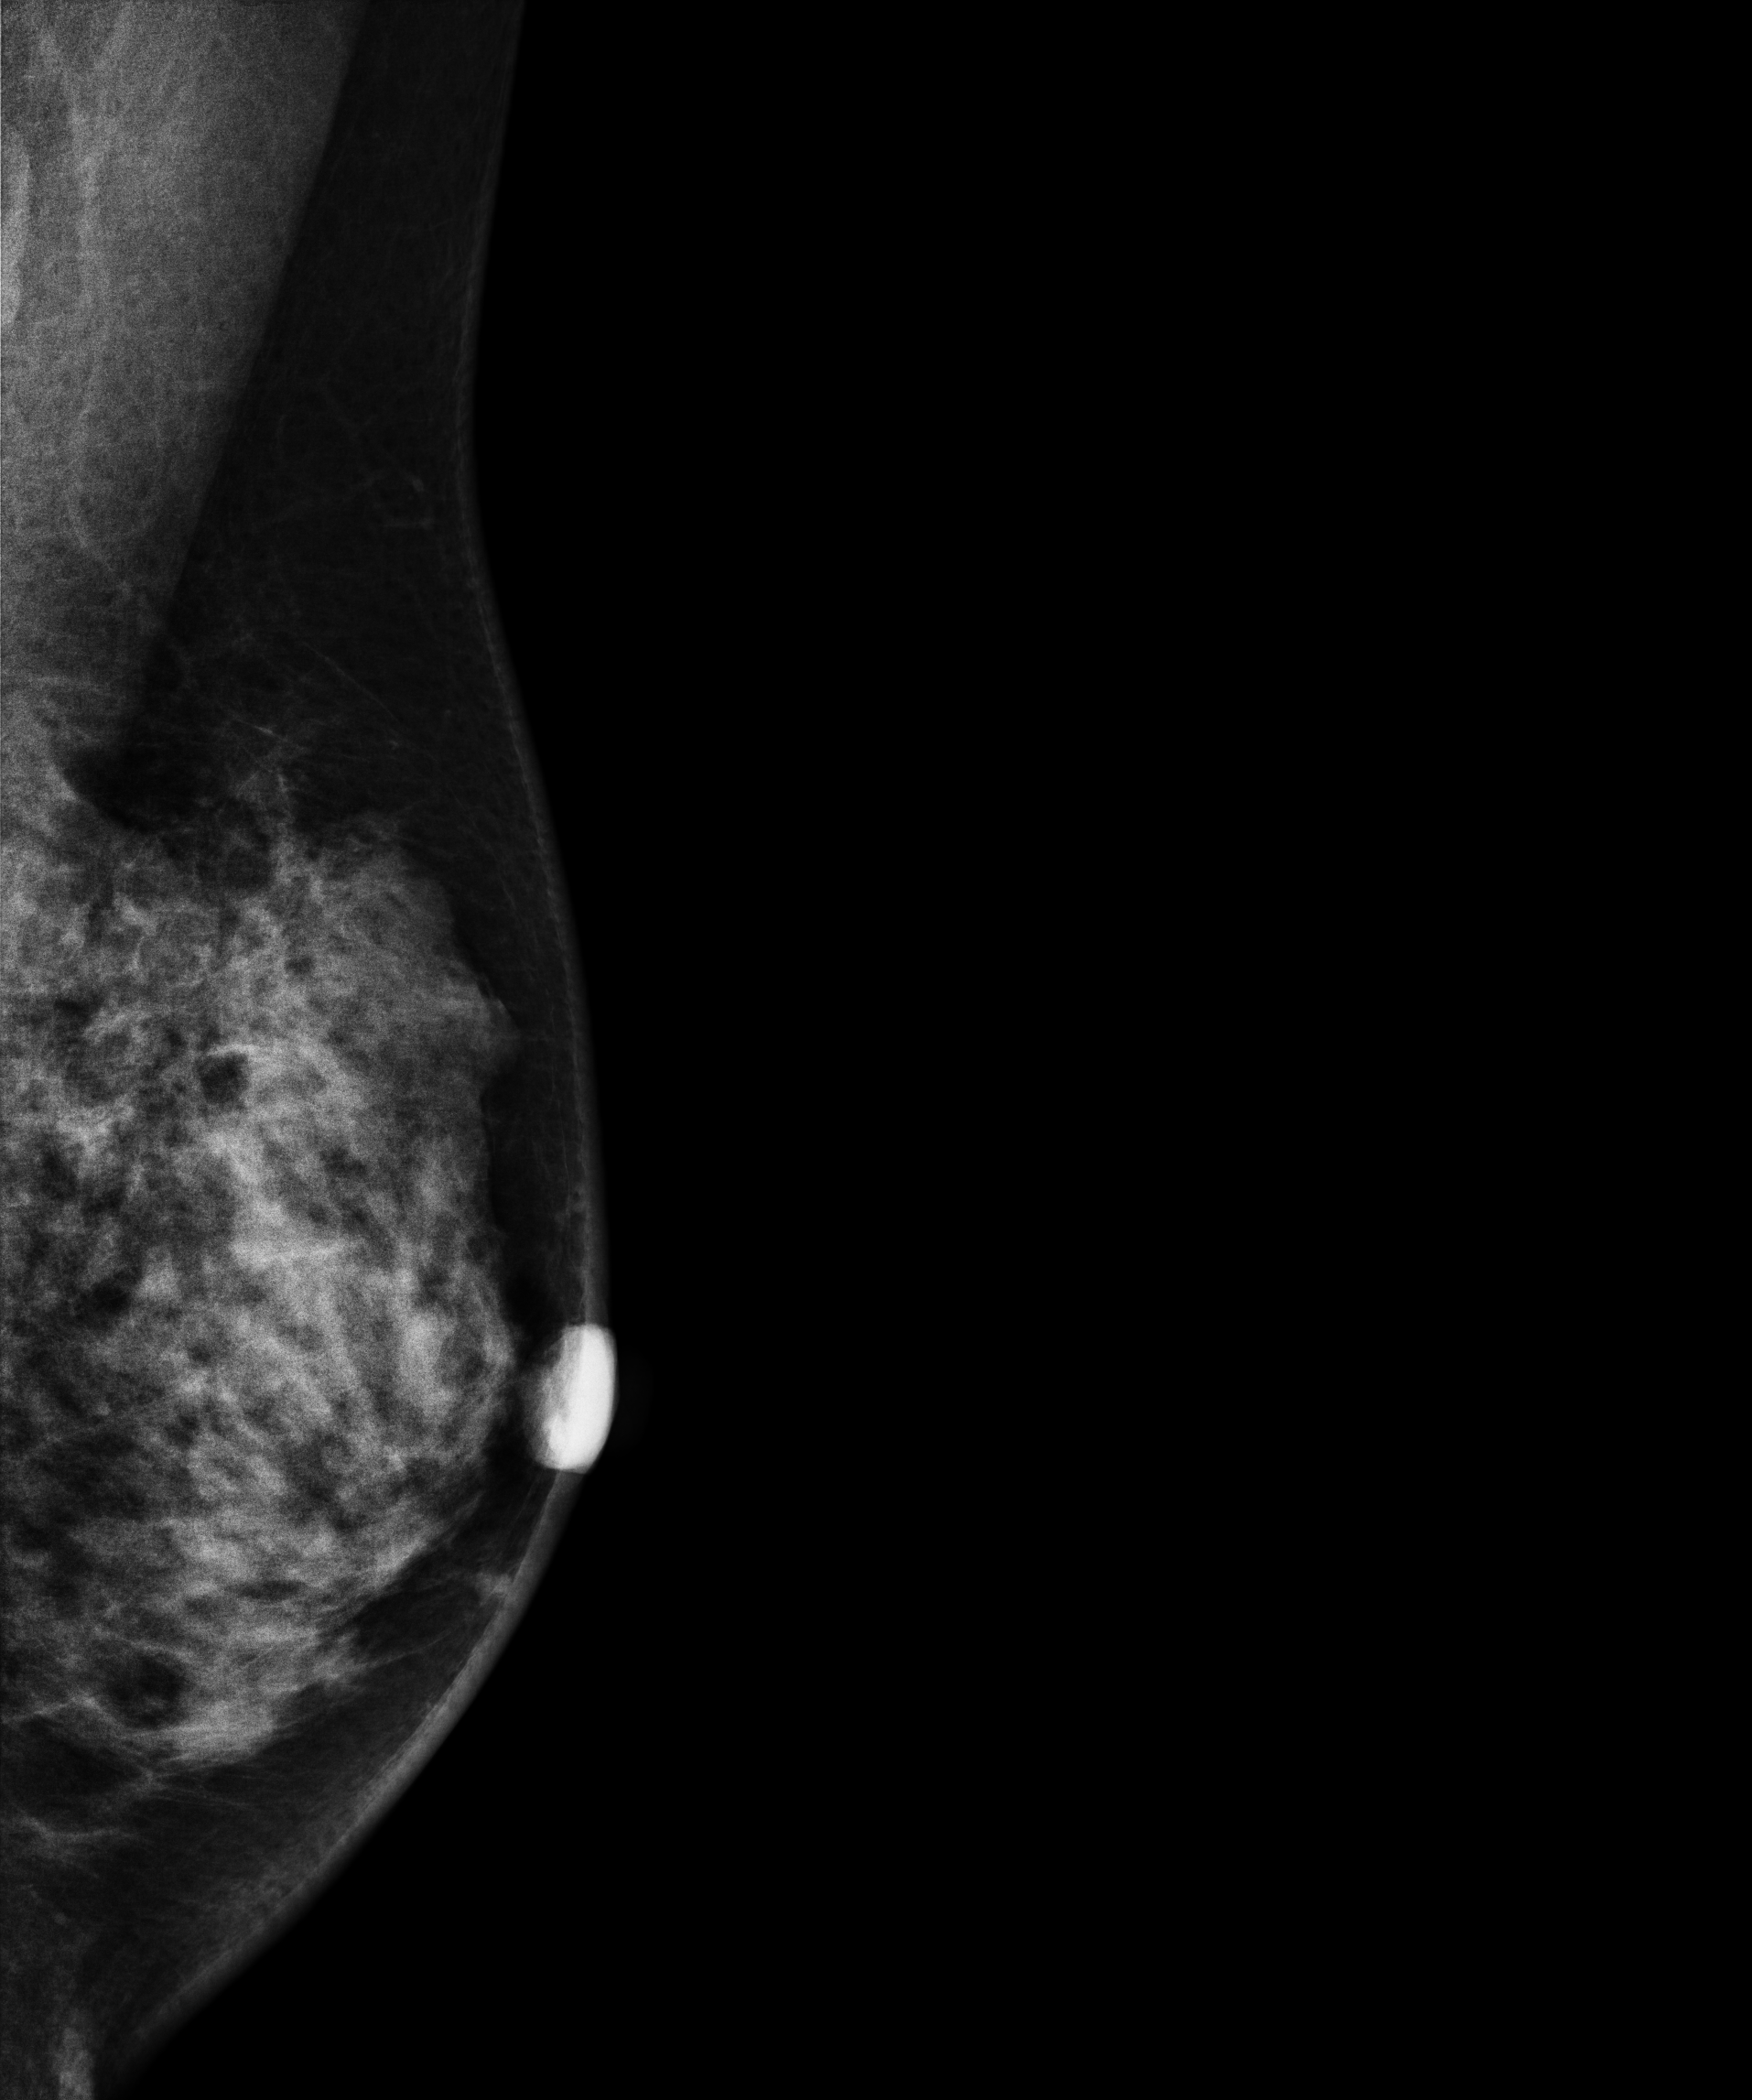
Left-breast mammogram, medio-lateral oblique. 40-year-old patient.
This breast has a mass, biopsy-proven malignant. Molecular subtype: triple-negative.